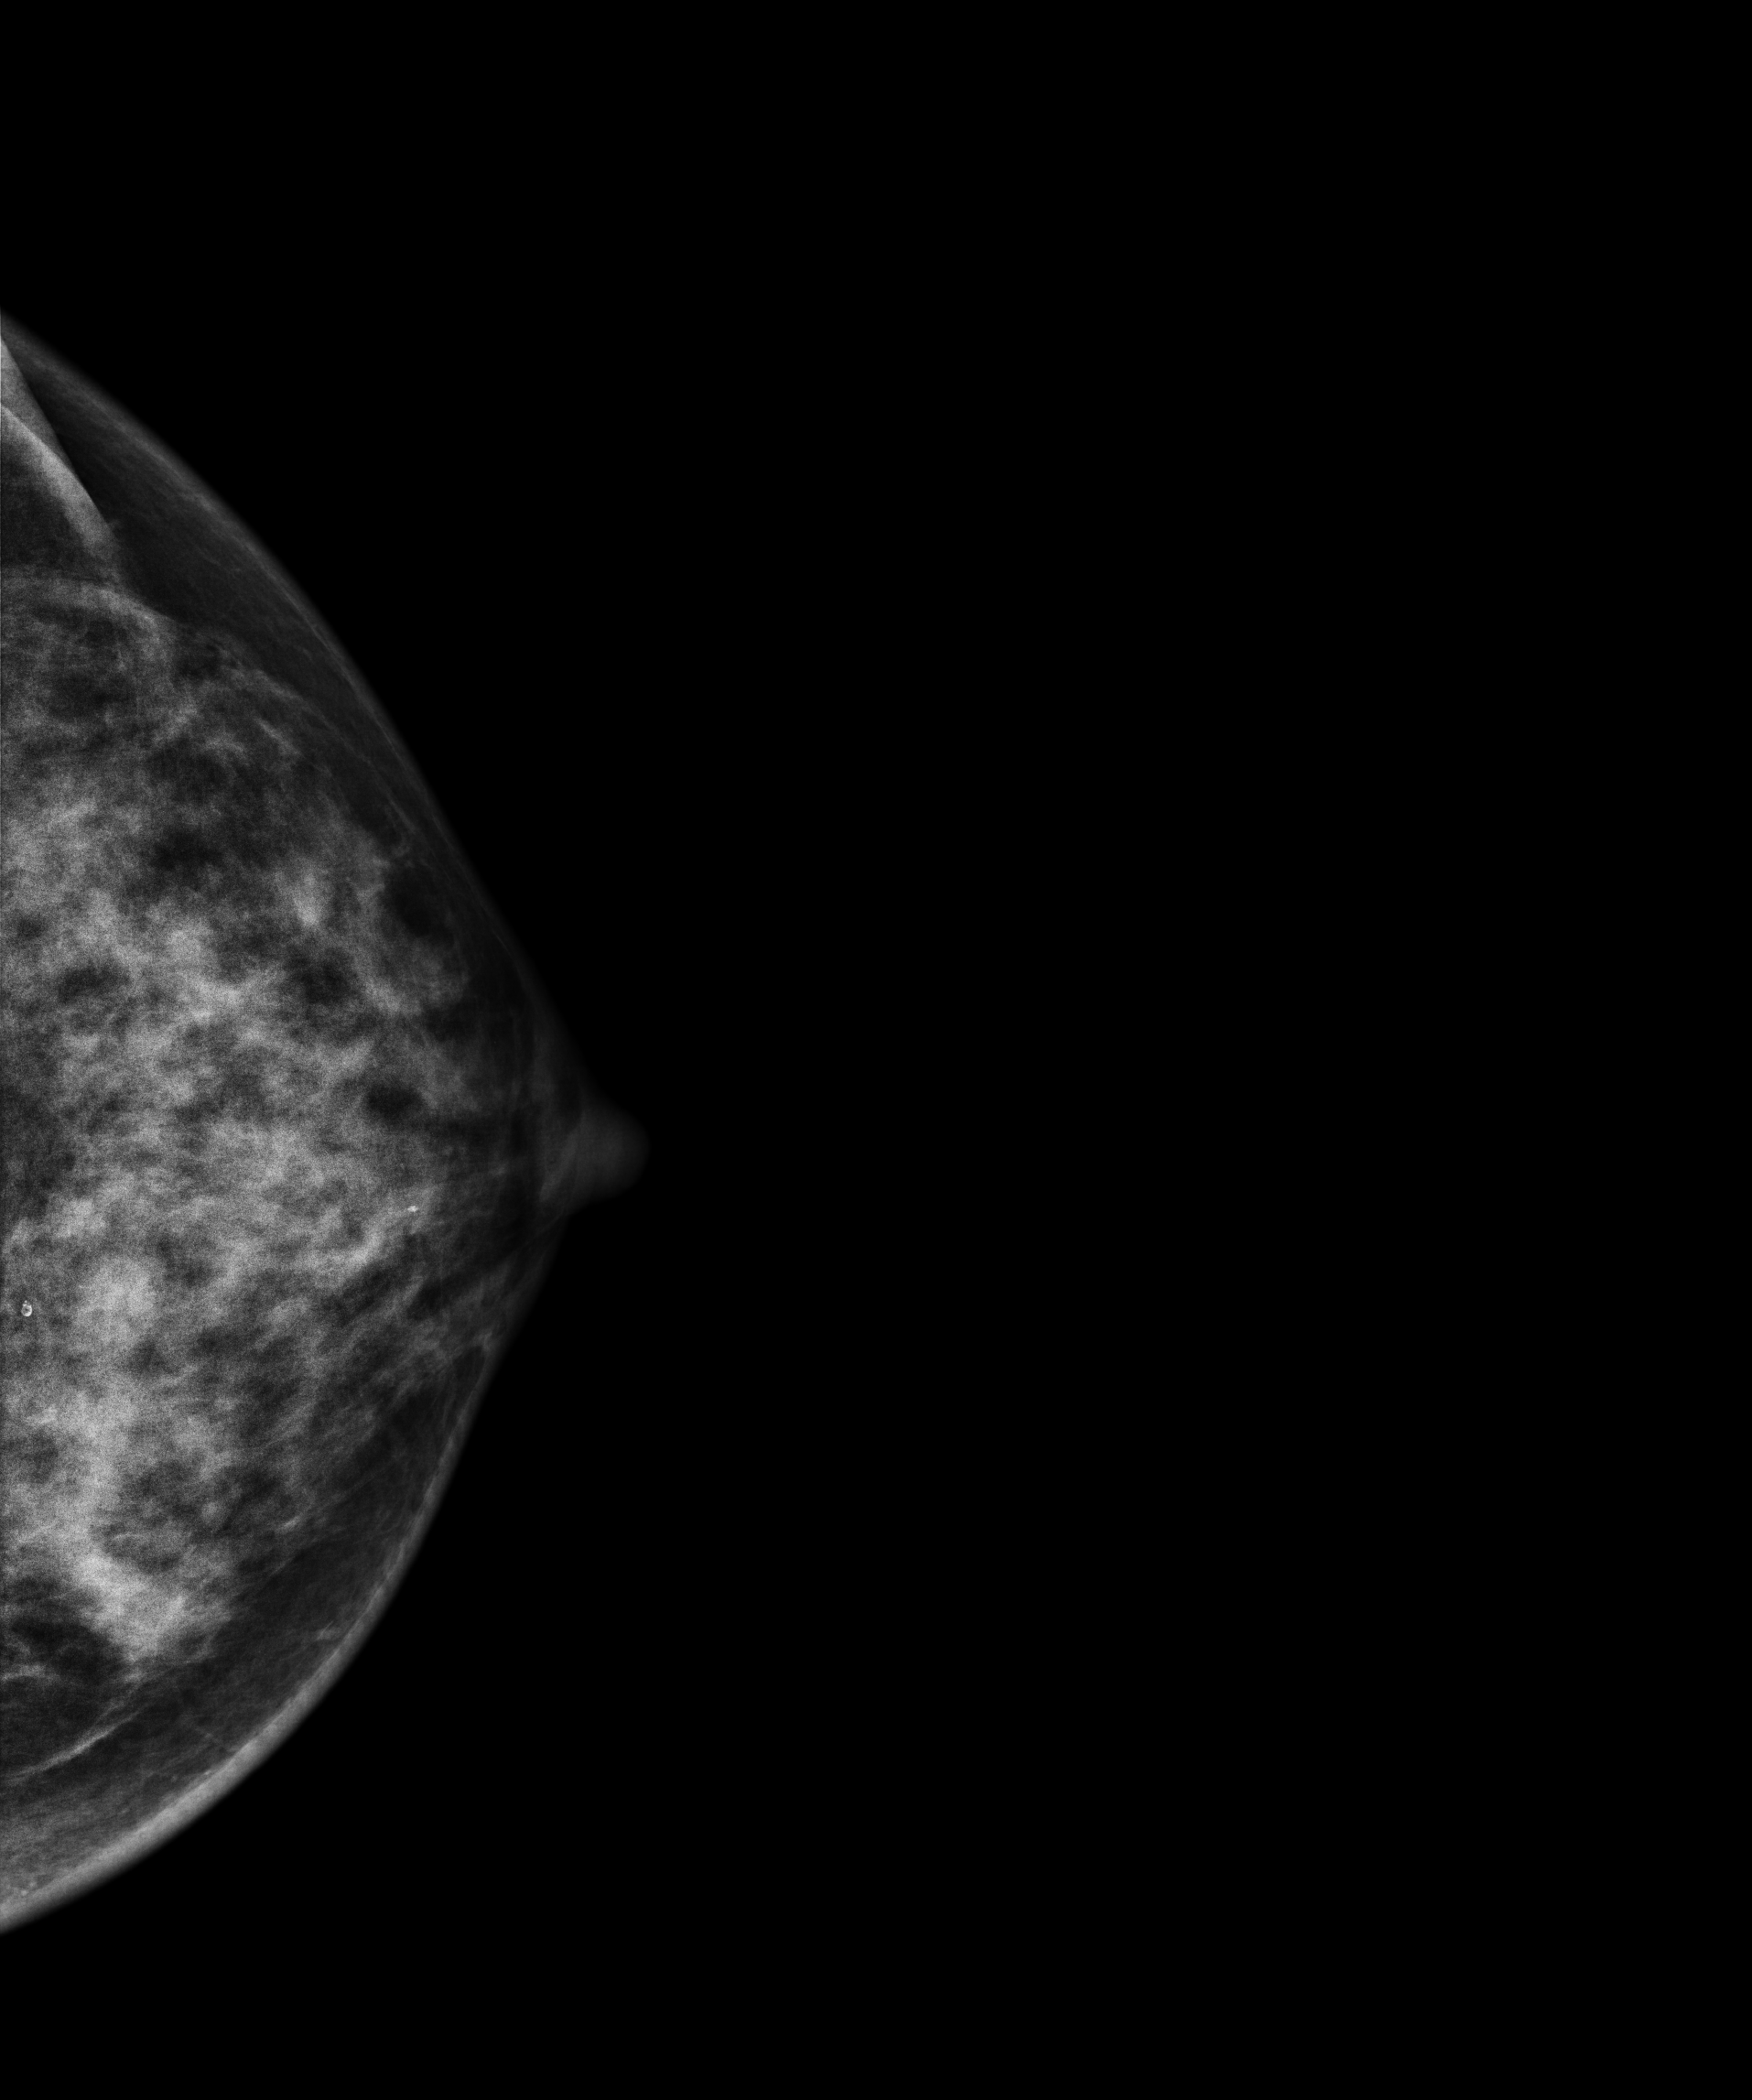
Mammogram, left breast, CC view. 46-year-old patient.
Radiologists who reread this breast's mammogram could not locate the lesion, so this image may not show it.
This breast has a mass, biopsy-proven benign.